Mammogram — right CC. 33-year-old patient.
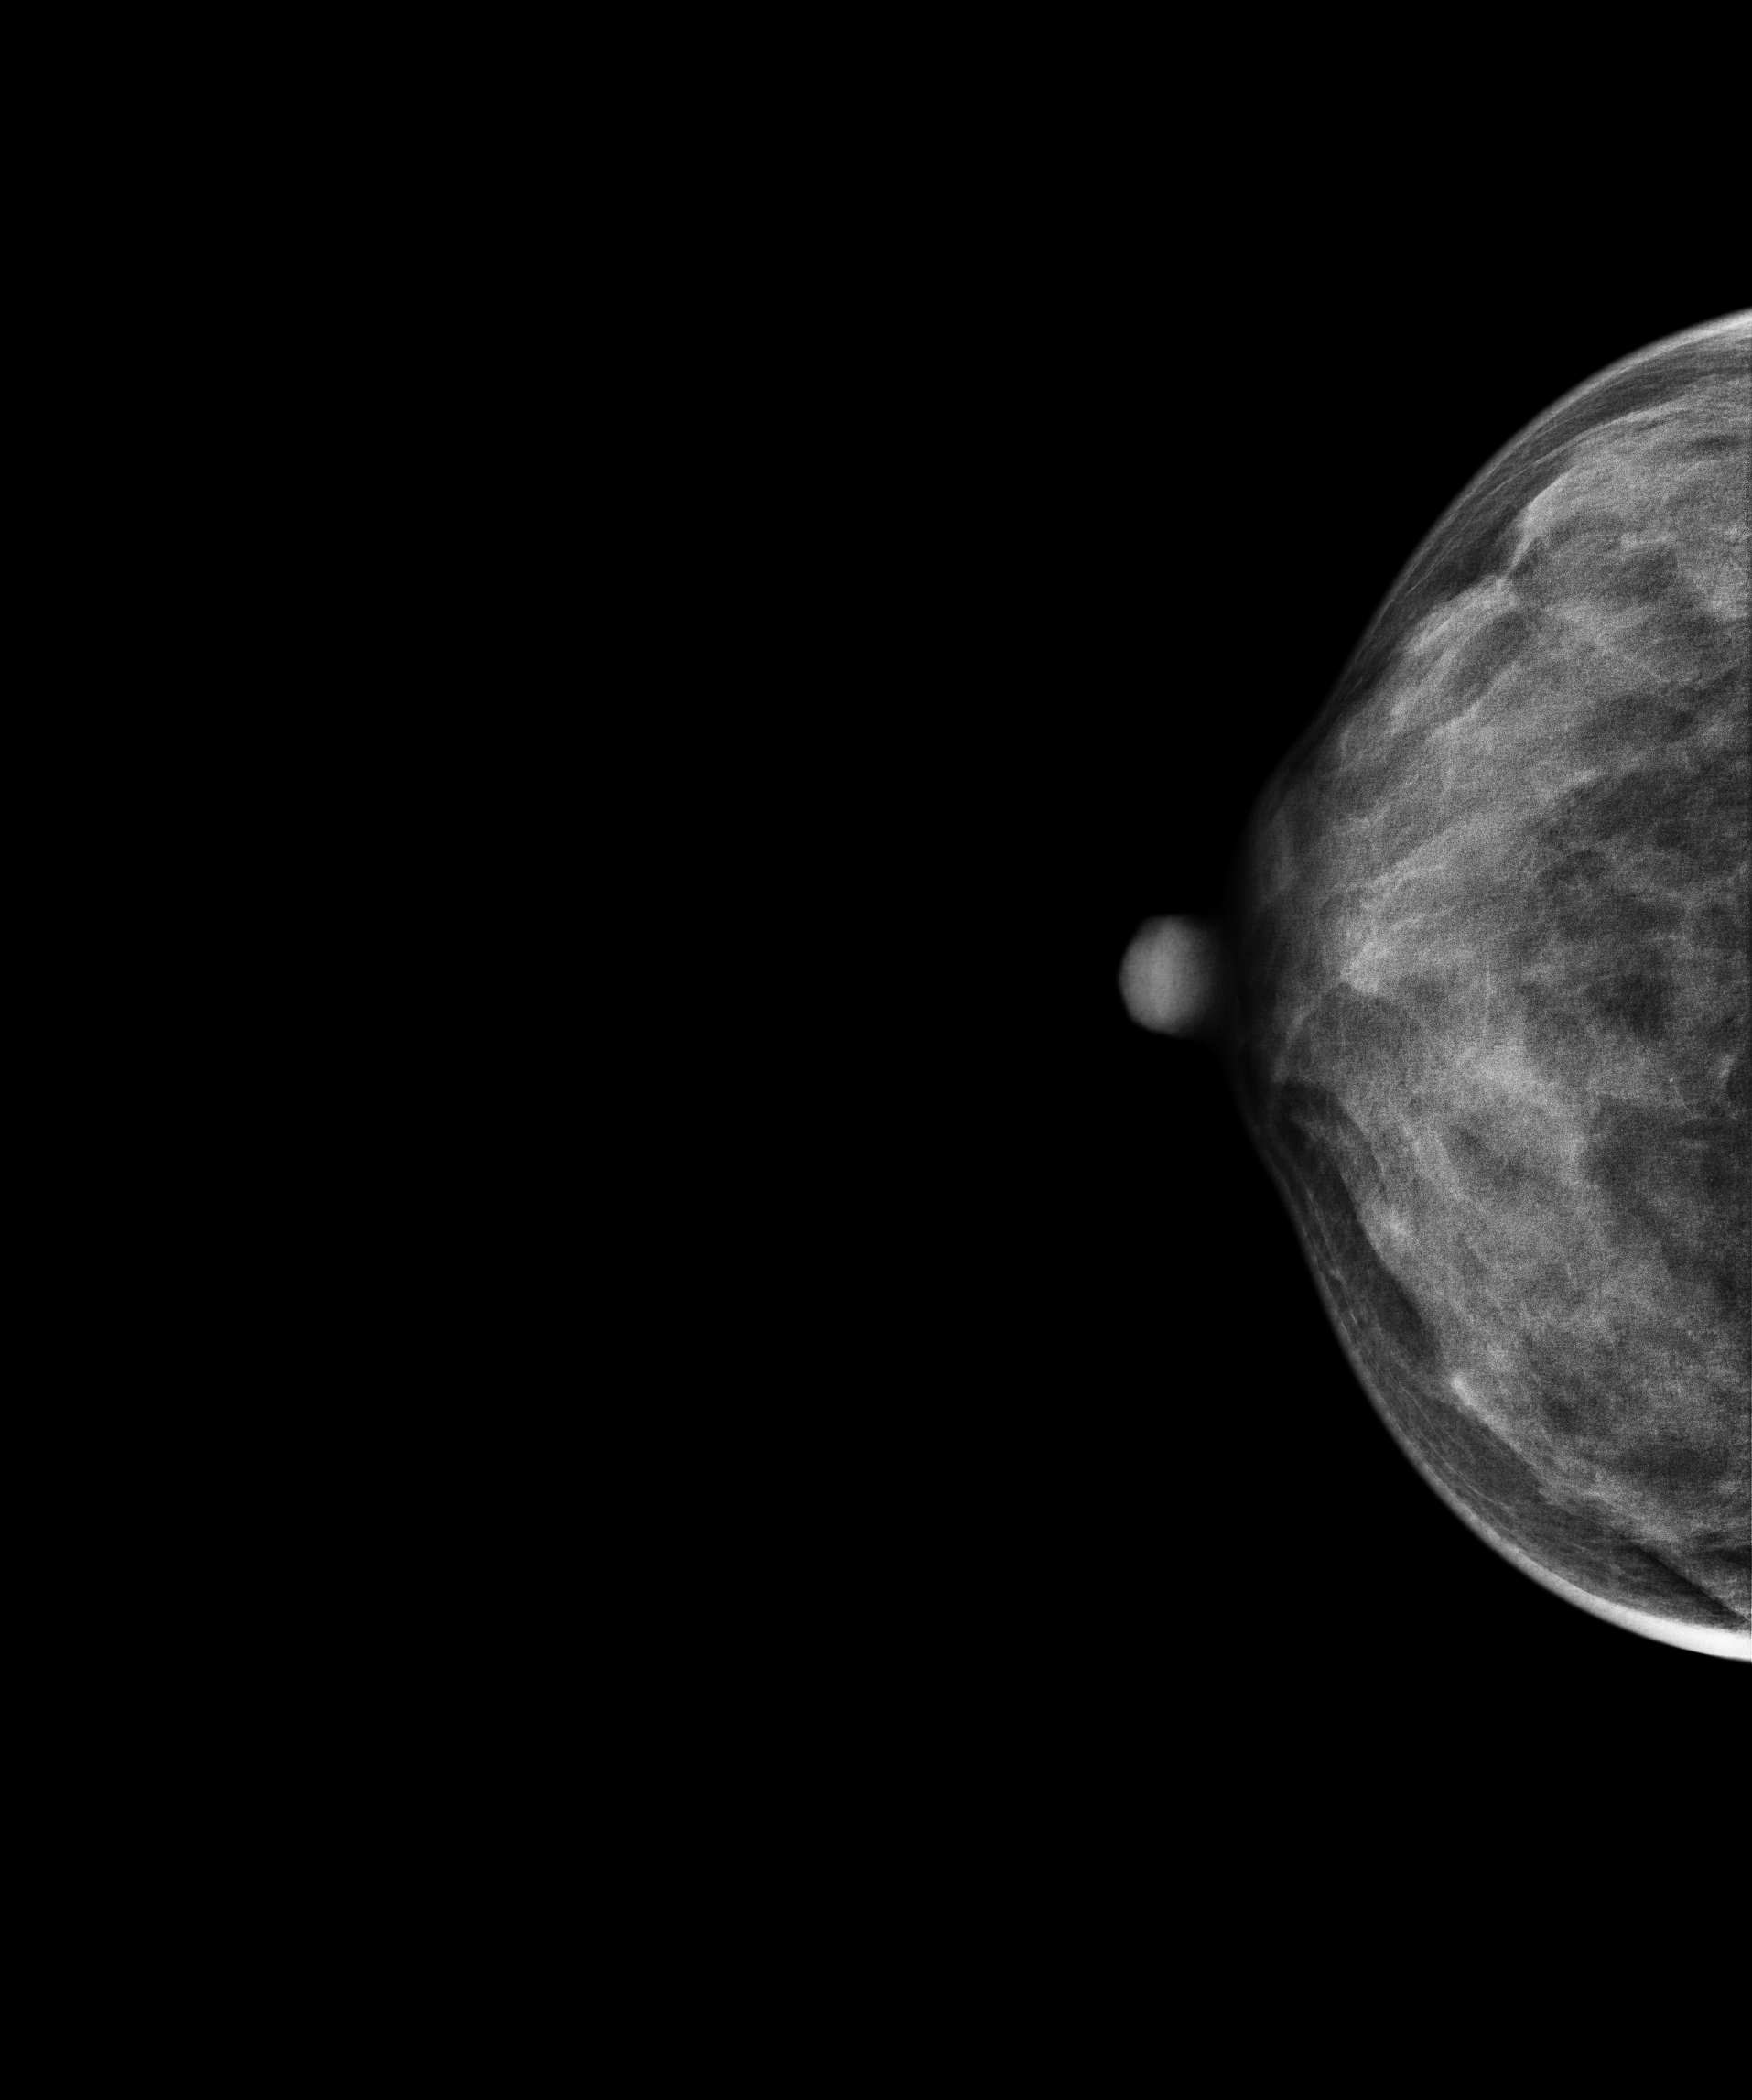
Contralateral breast — no documented abnormality on this side.